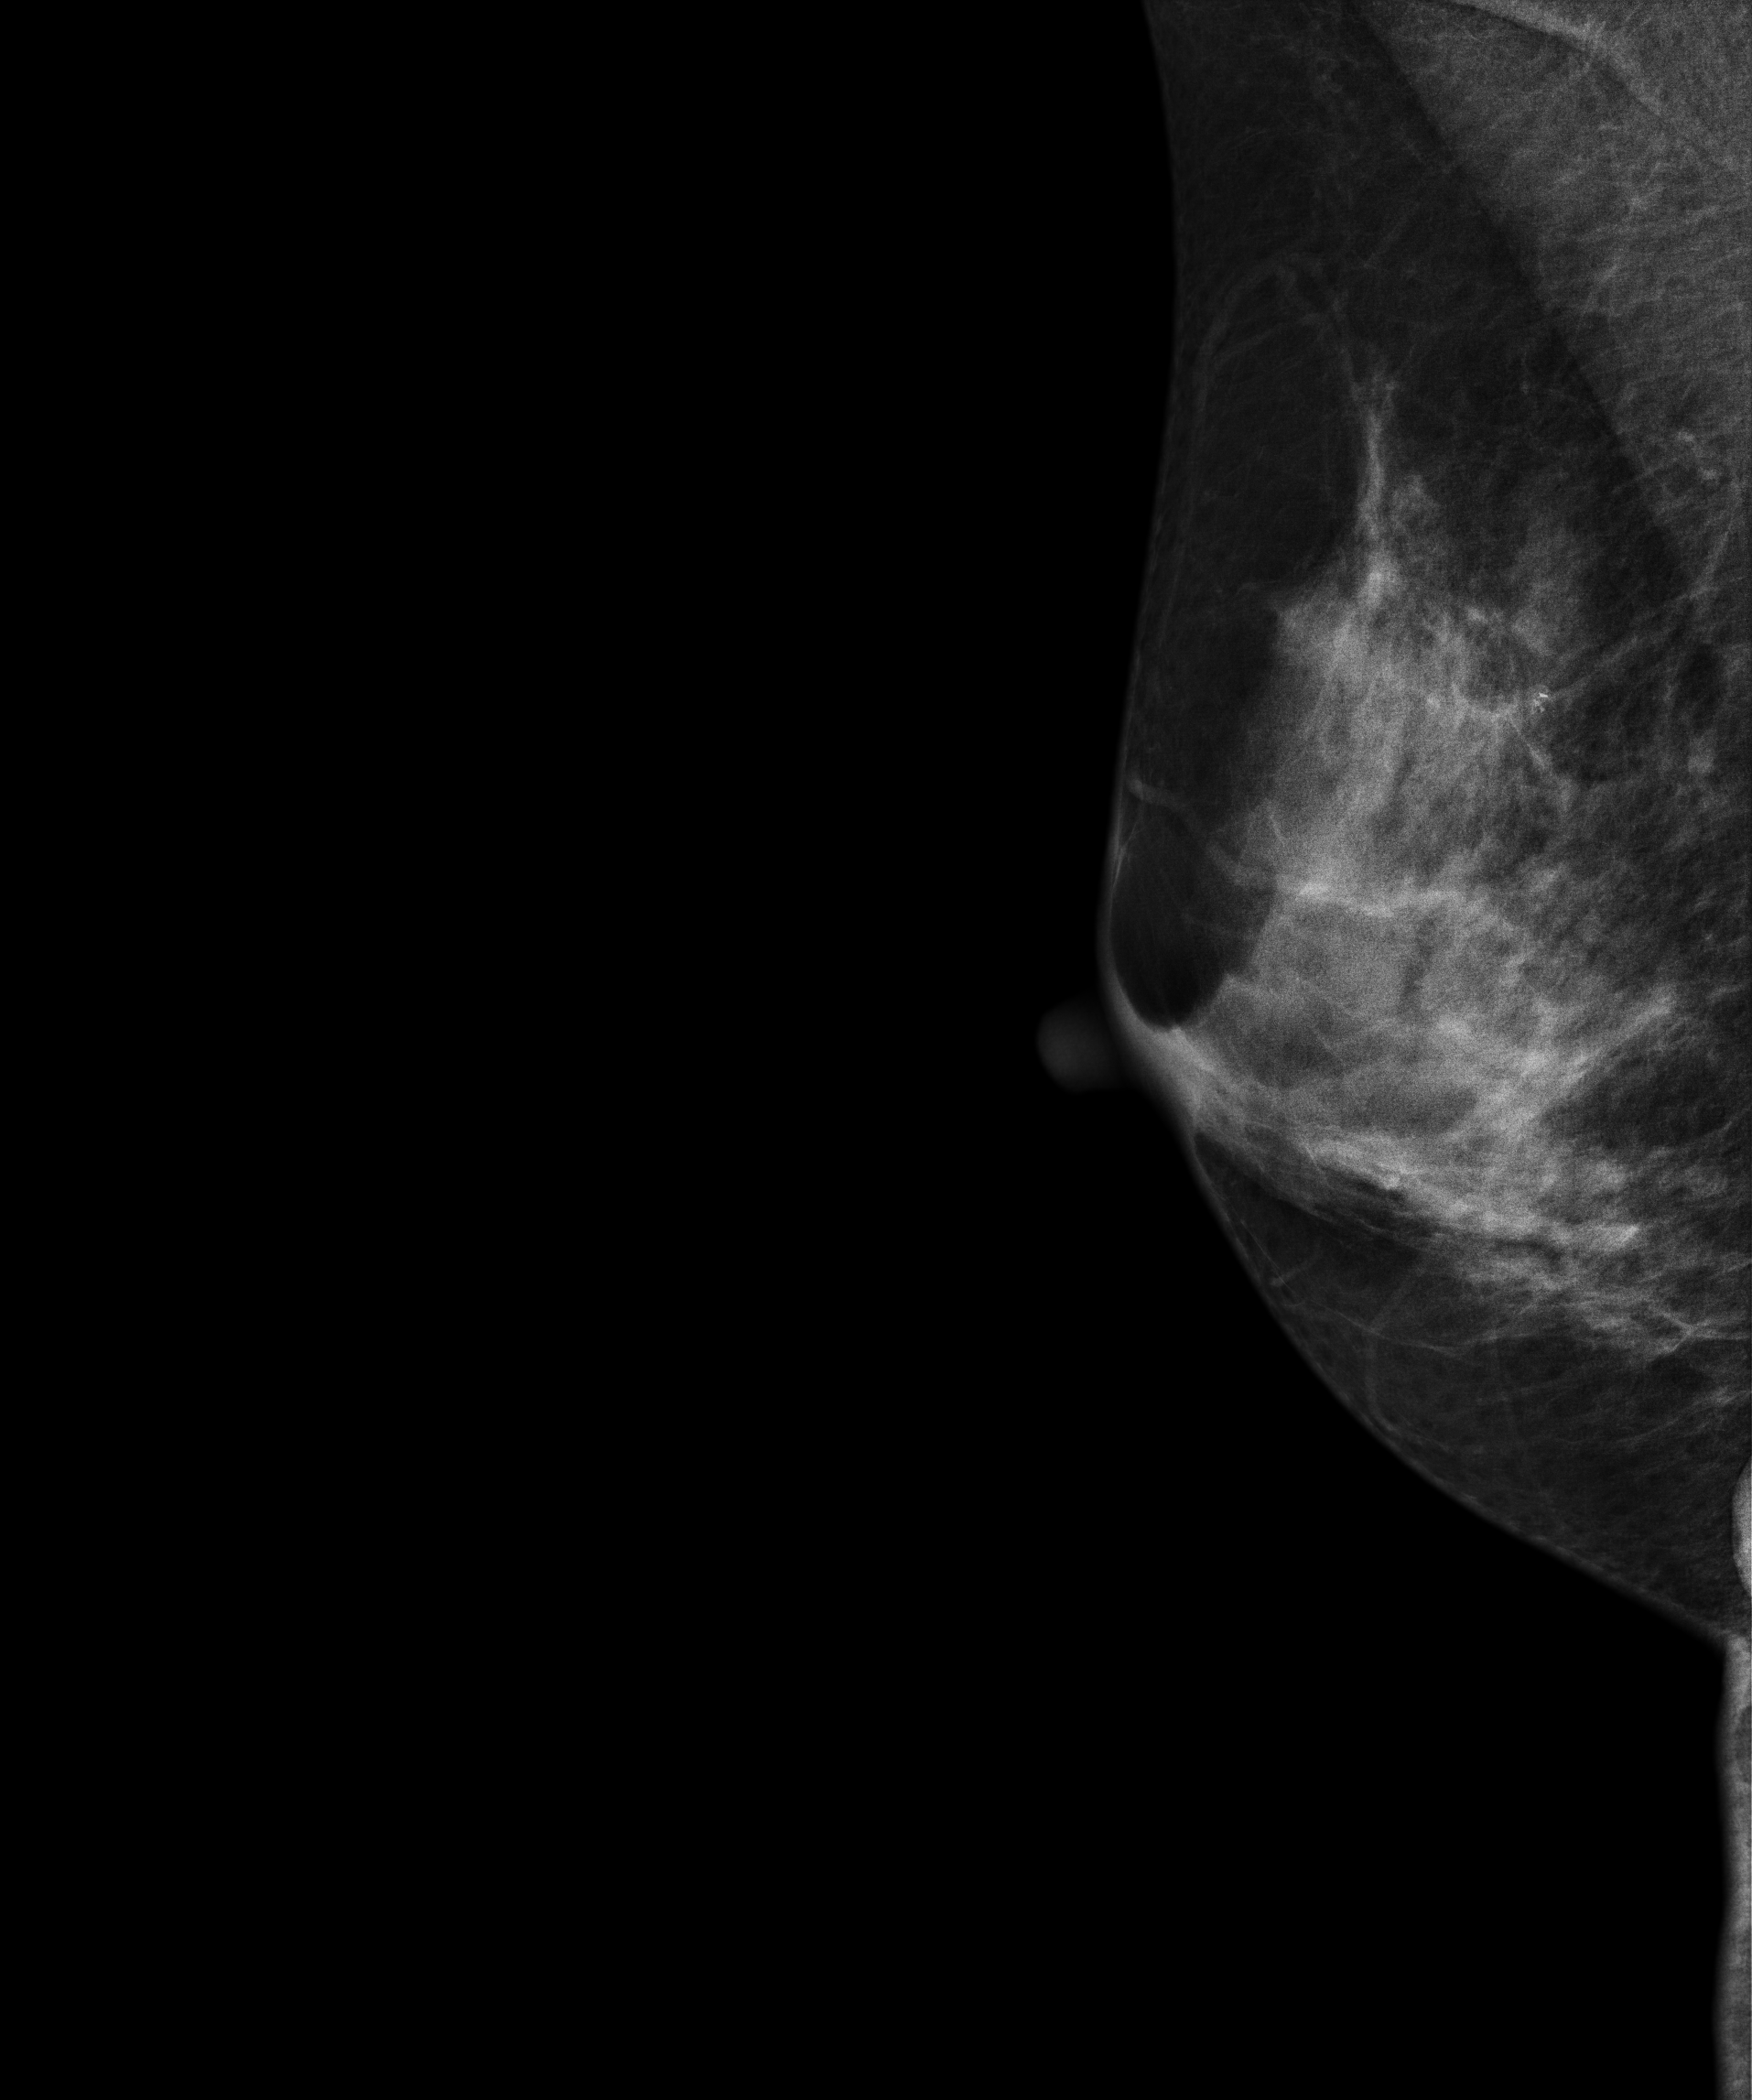
Medio-lateral oblique mammogram of the right breast. 55-year-old patient.
Contralateral breast — no documented abnormality on this side.